Mammogram — left MLO. Patient age 73.
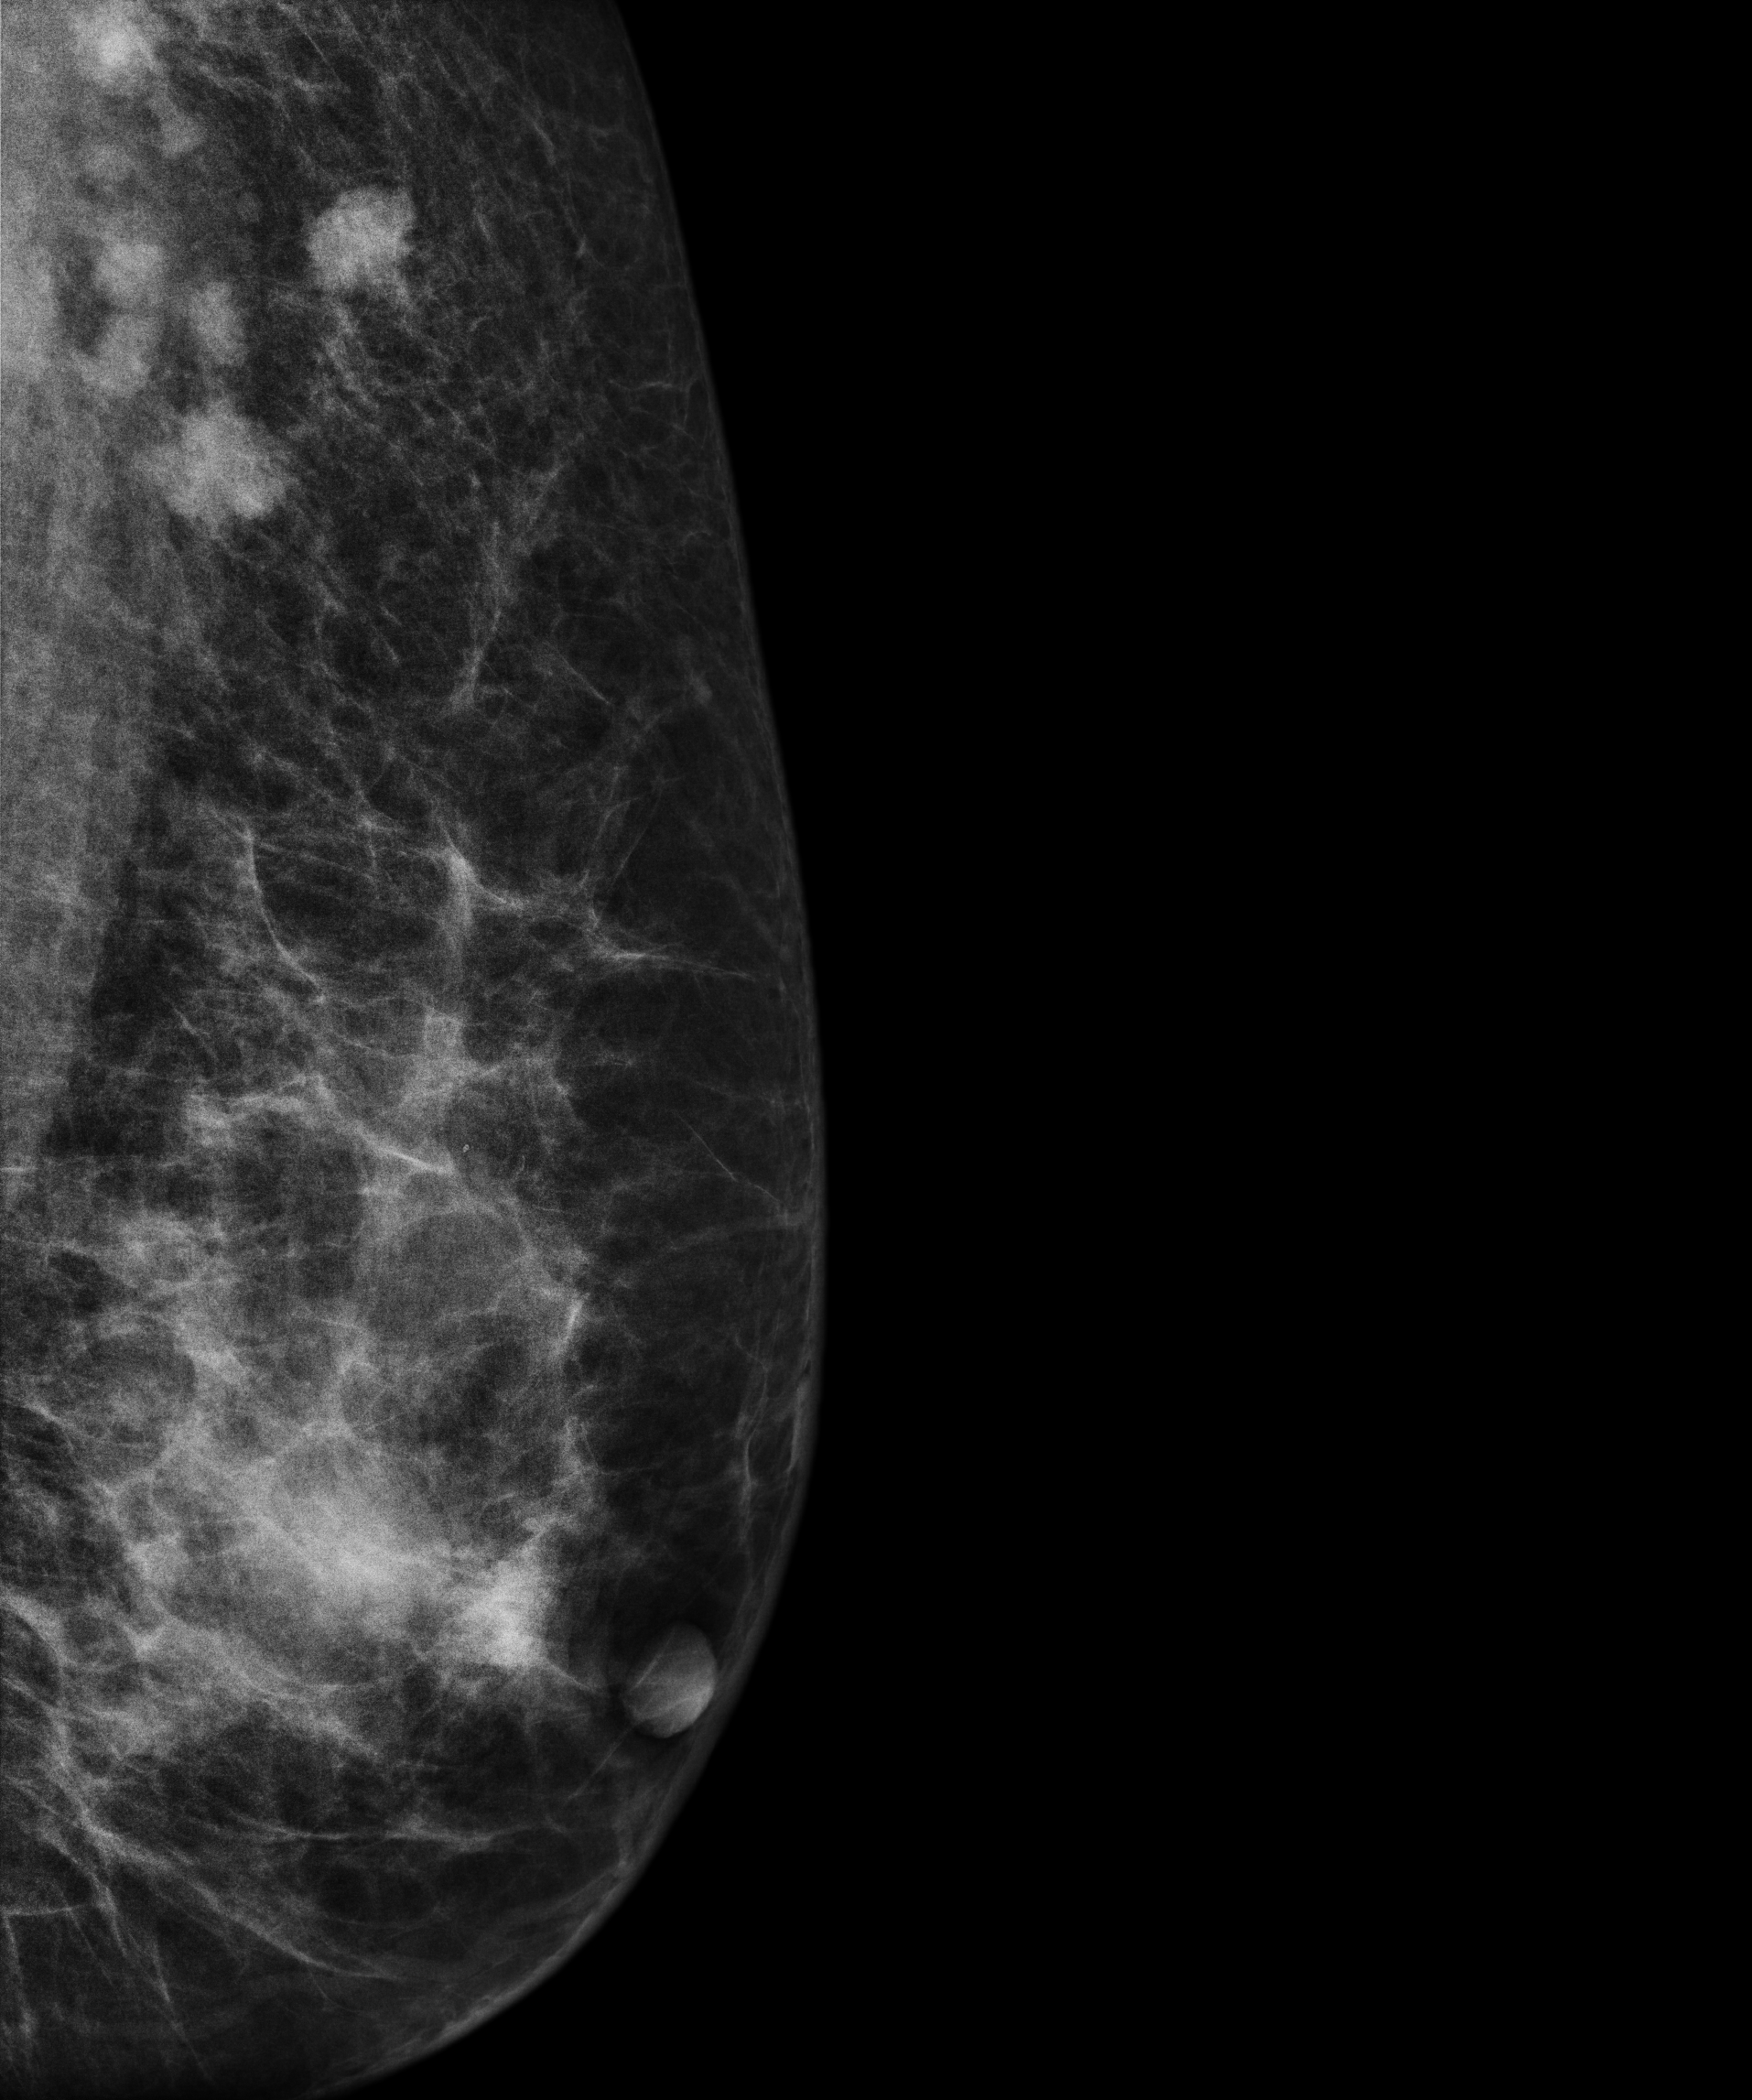
This breast has a mass, biopsy-confirmed malignant.